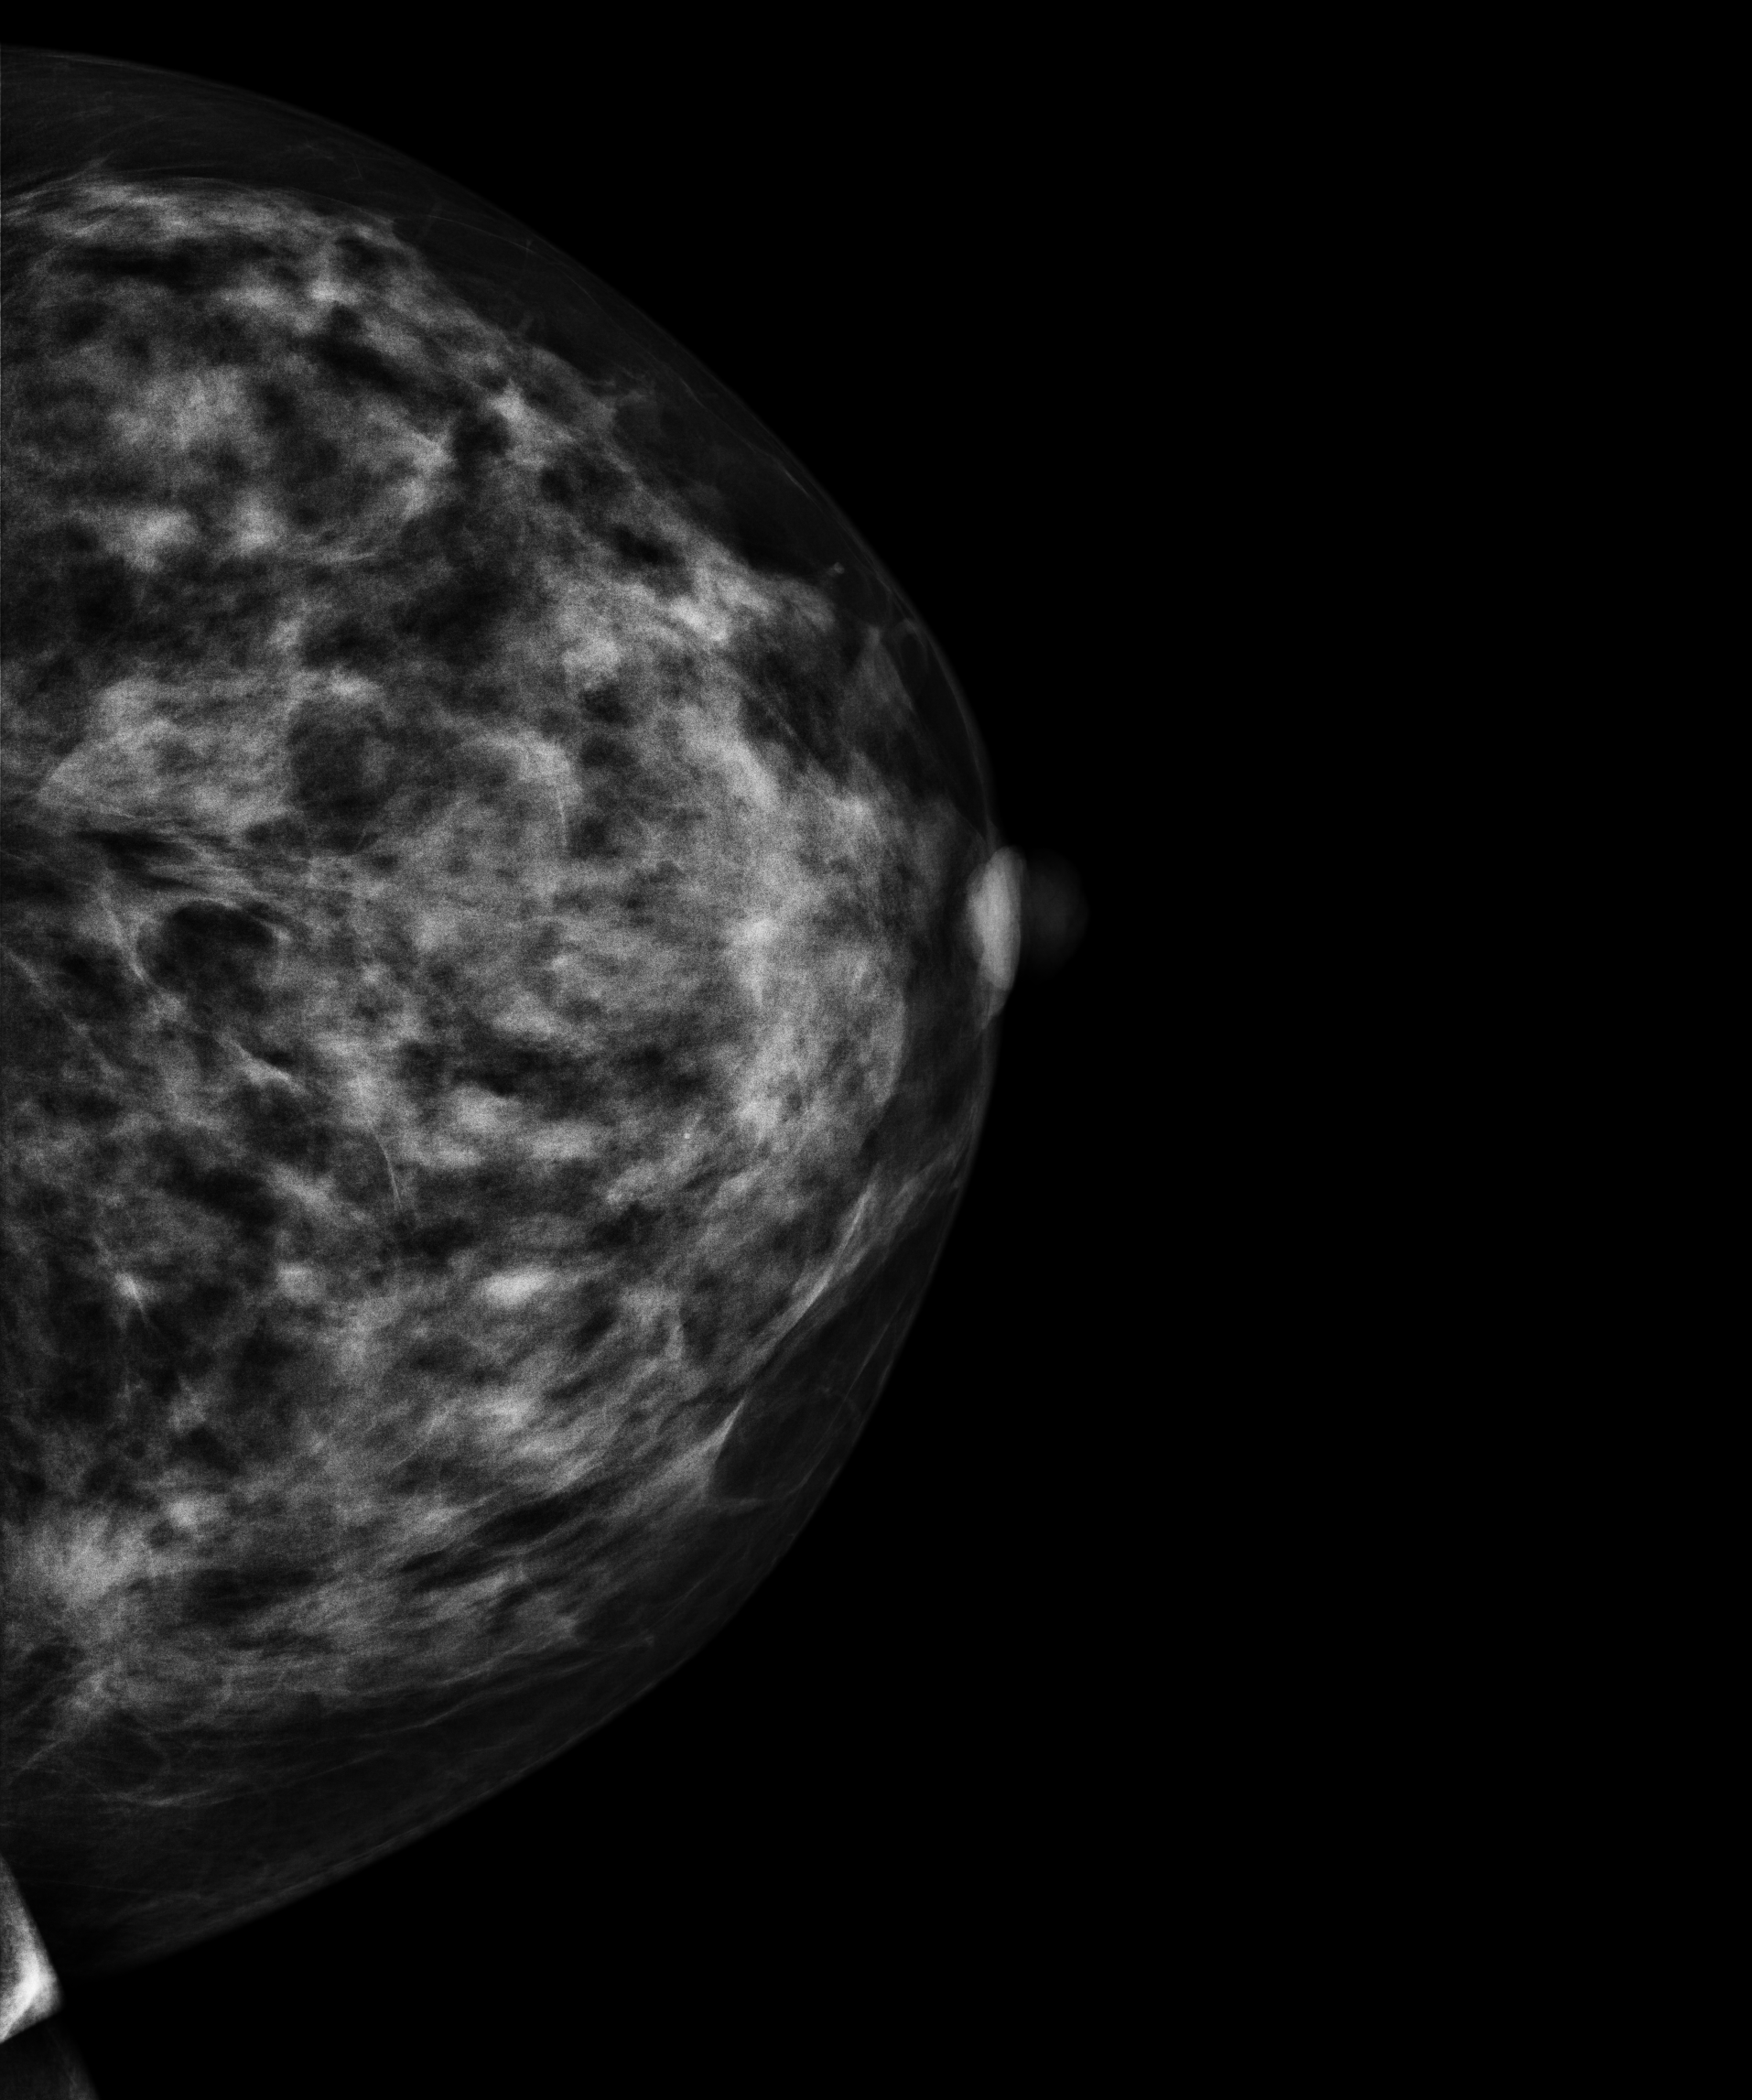
Digital mammography. Left breast, MLO projection. 68 y/o patient.
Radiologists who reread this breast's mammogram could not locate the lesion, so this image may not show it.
This breast has a mass, histologically confirmed malignant.